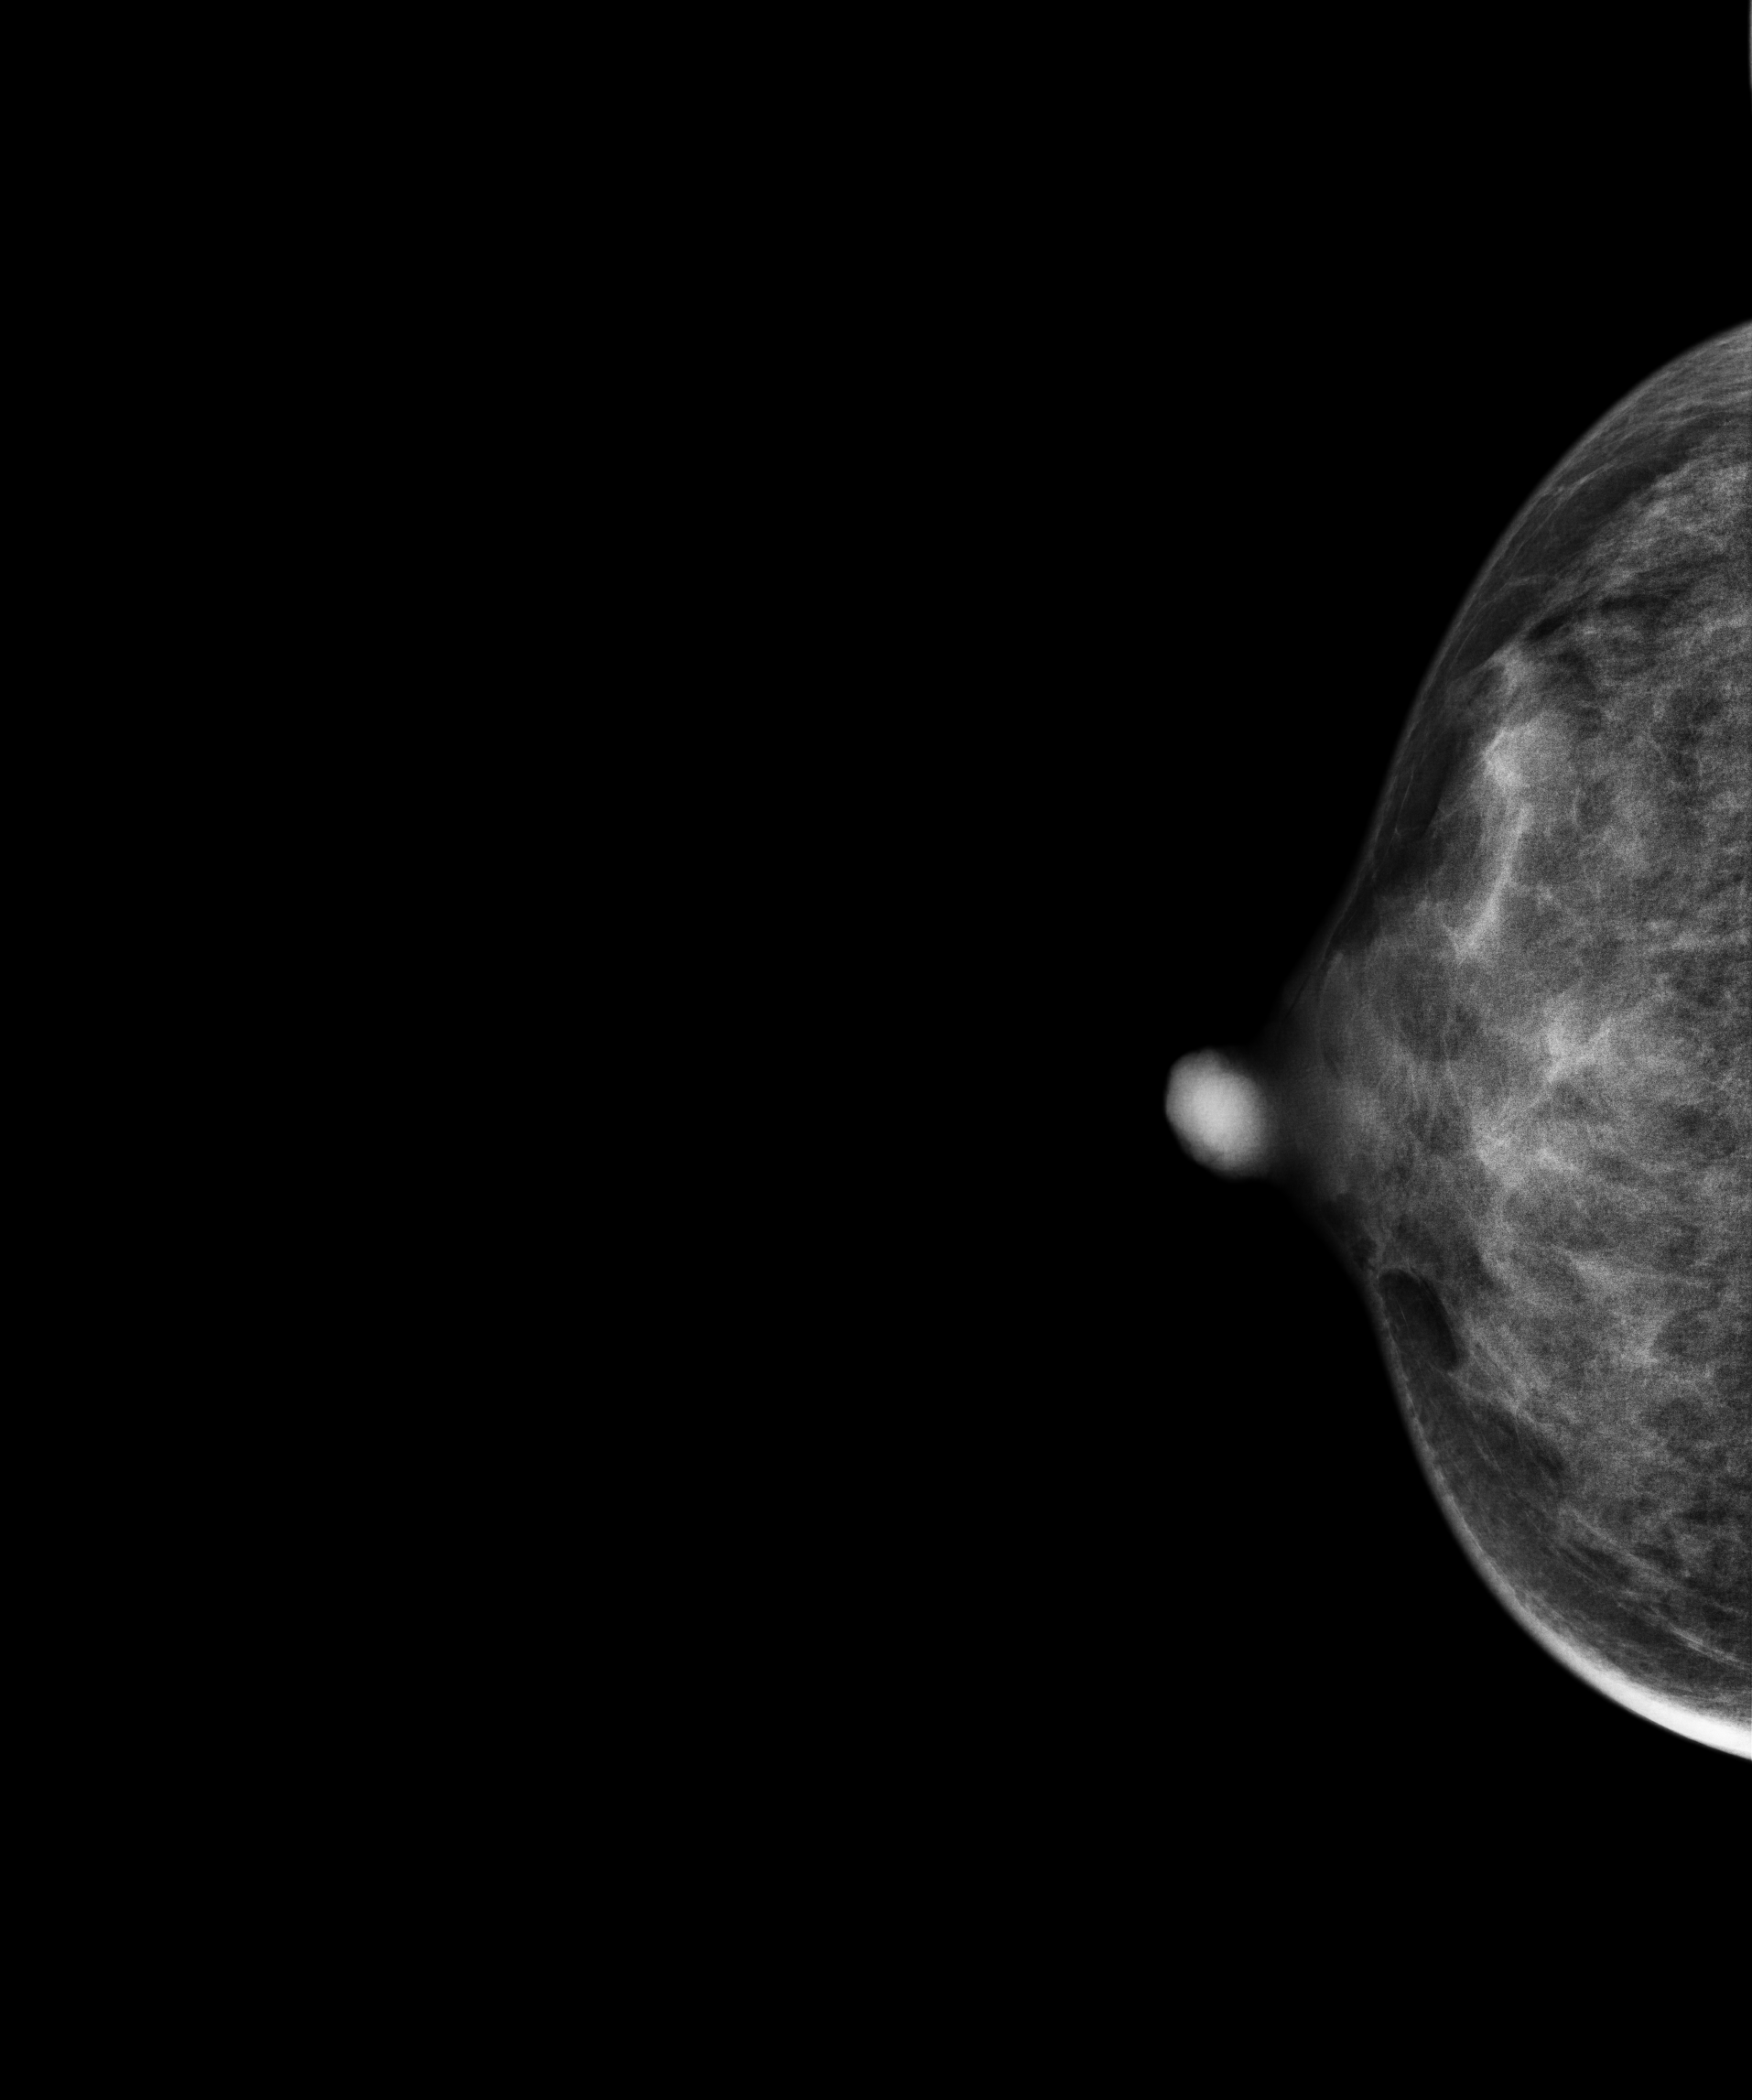
Mammogram, right breast, cranio-caudal view. 39-year-old patient.
This breast has a mass, pathology-confirmed malignant. Molecular subtype: luminal A.